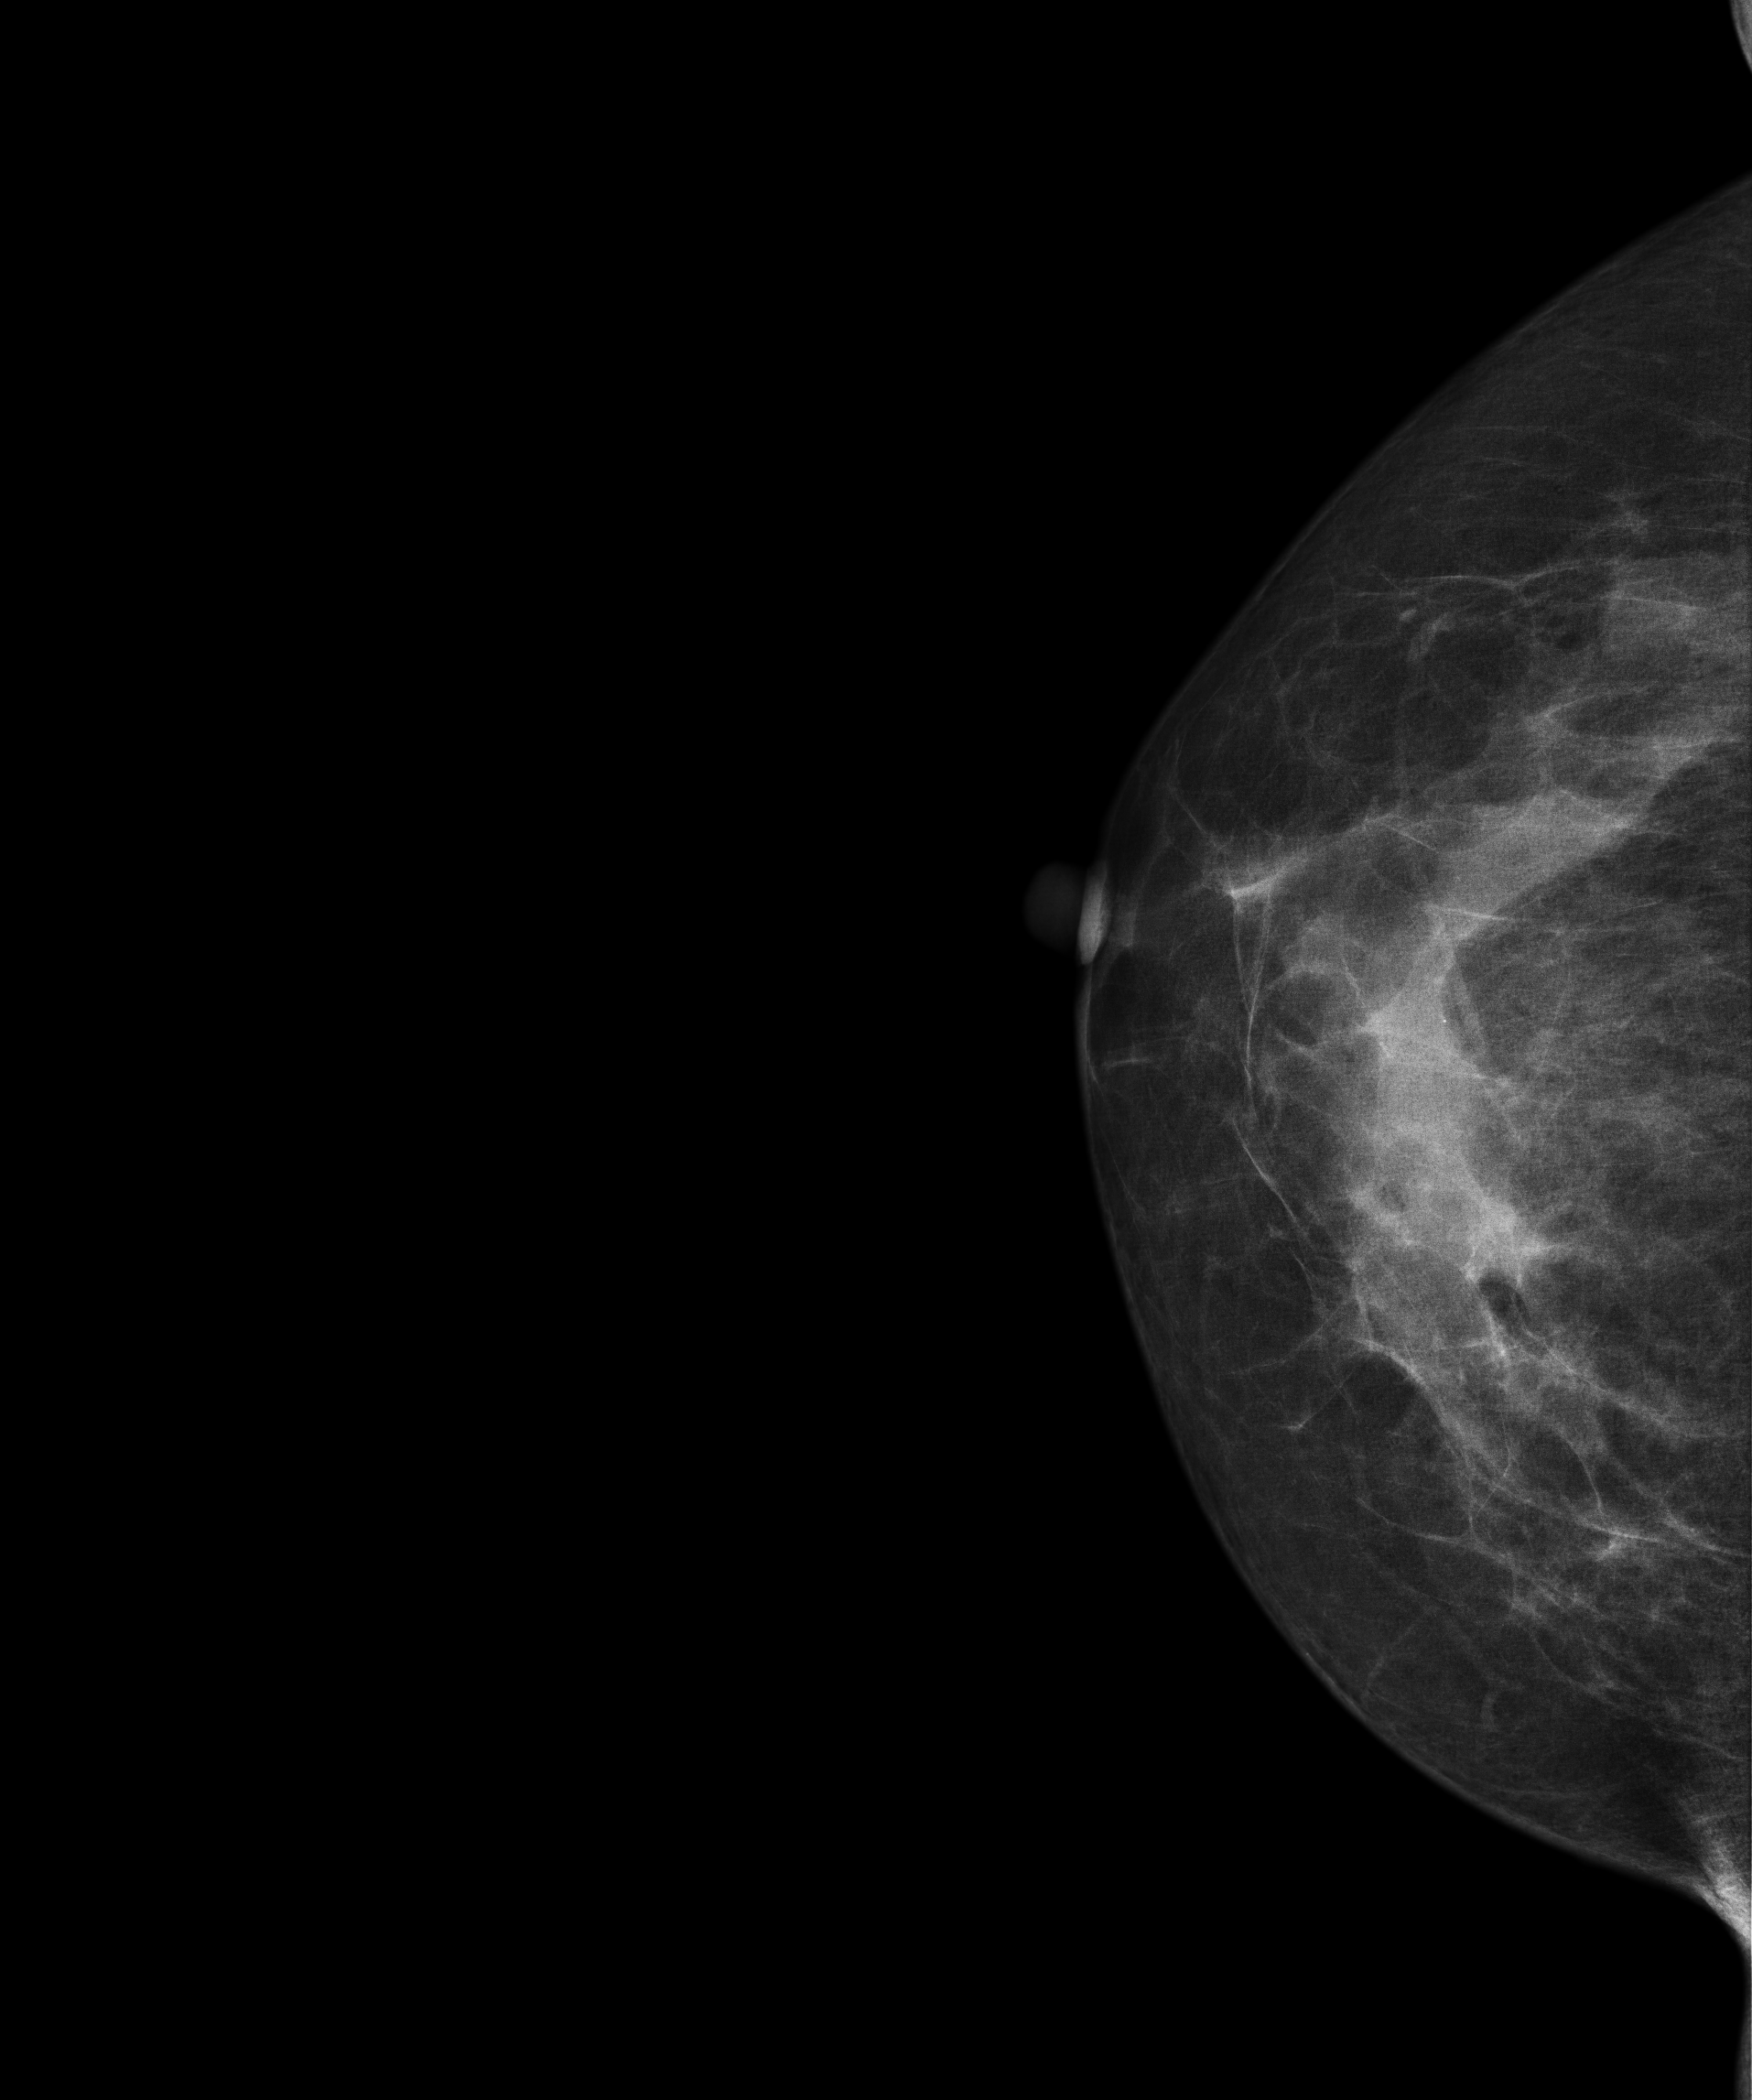
Right-breast mammogram, CC. 62 y/o patient.
Contralateral breast — no documented abnormality on this side.